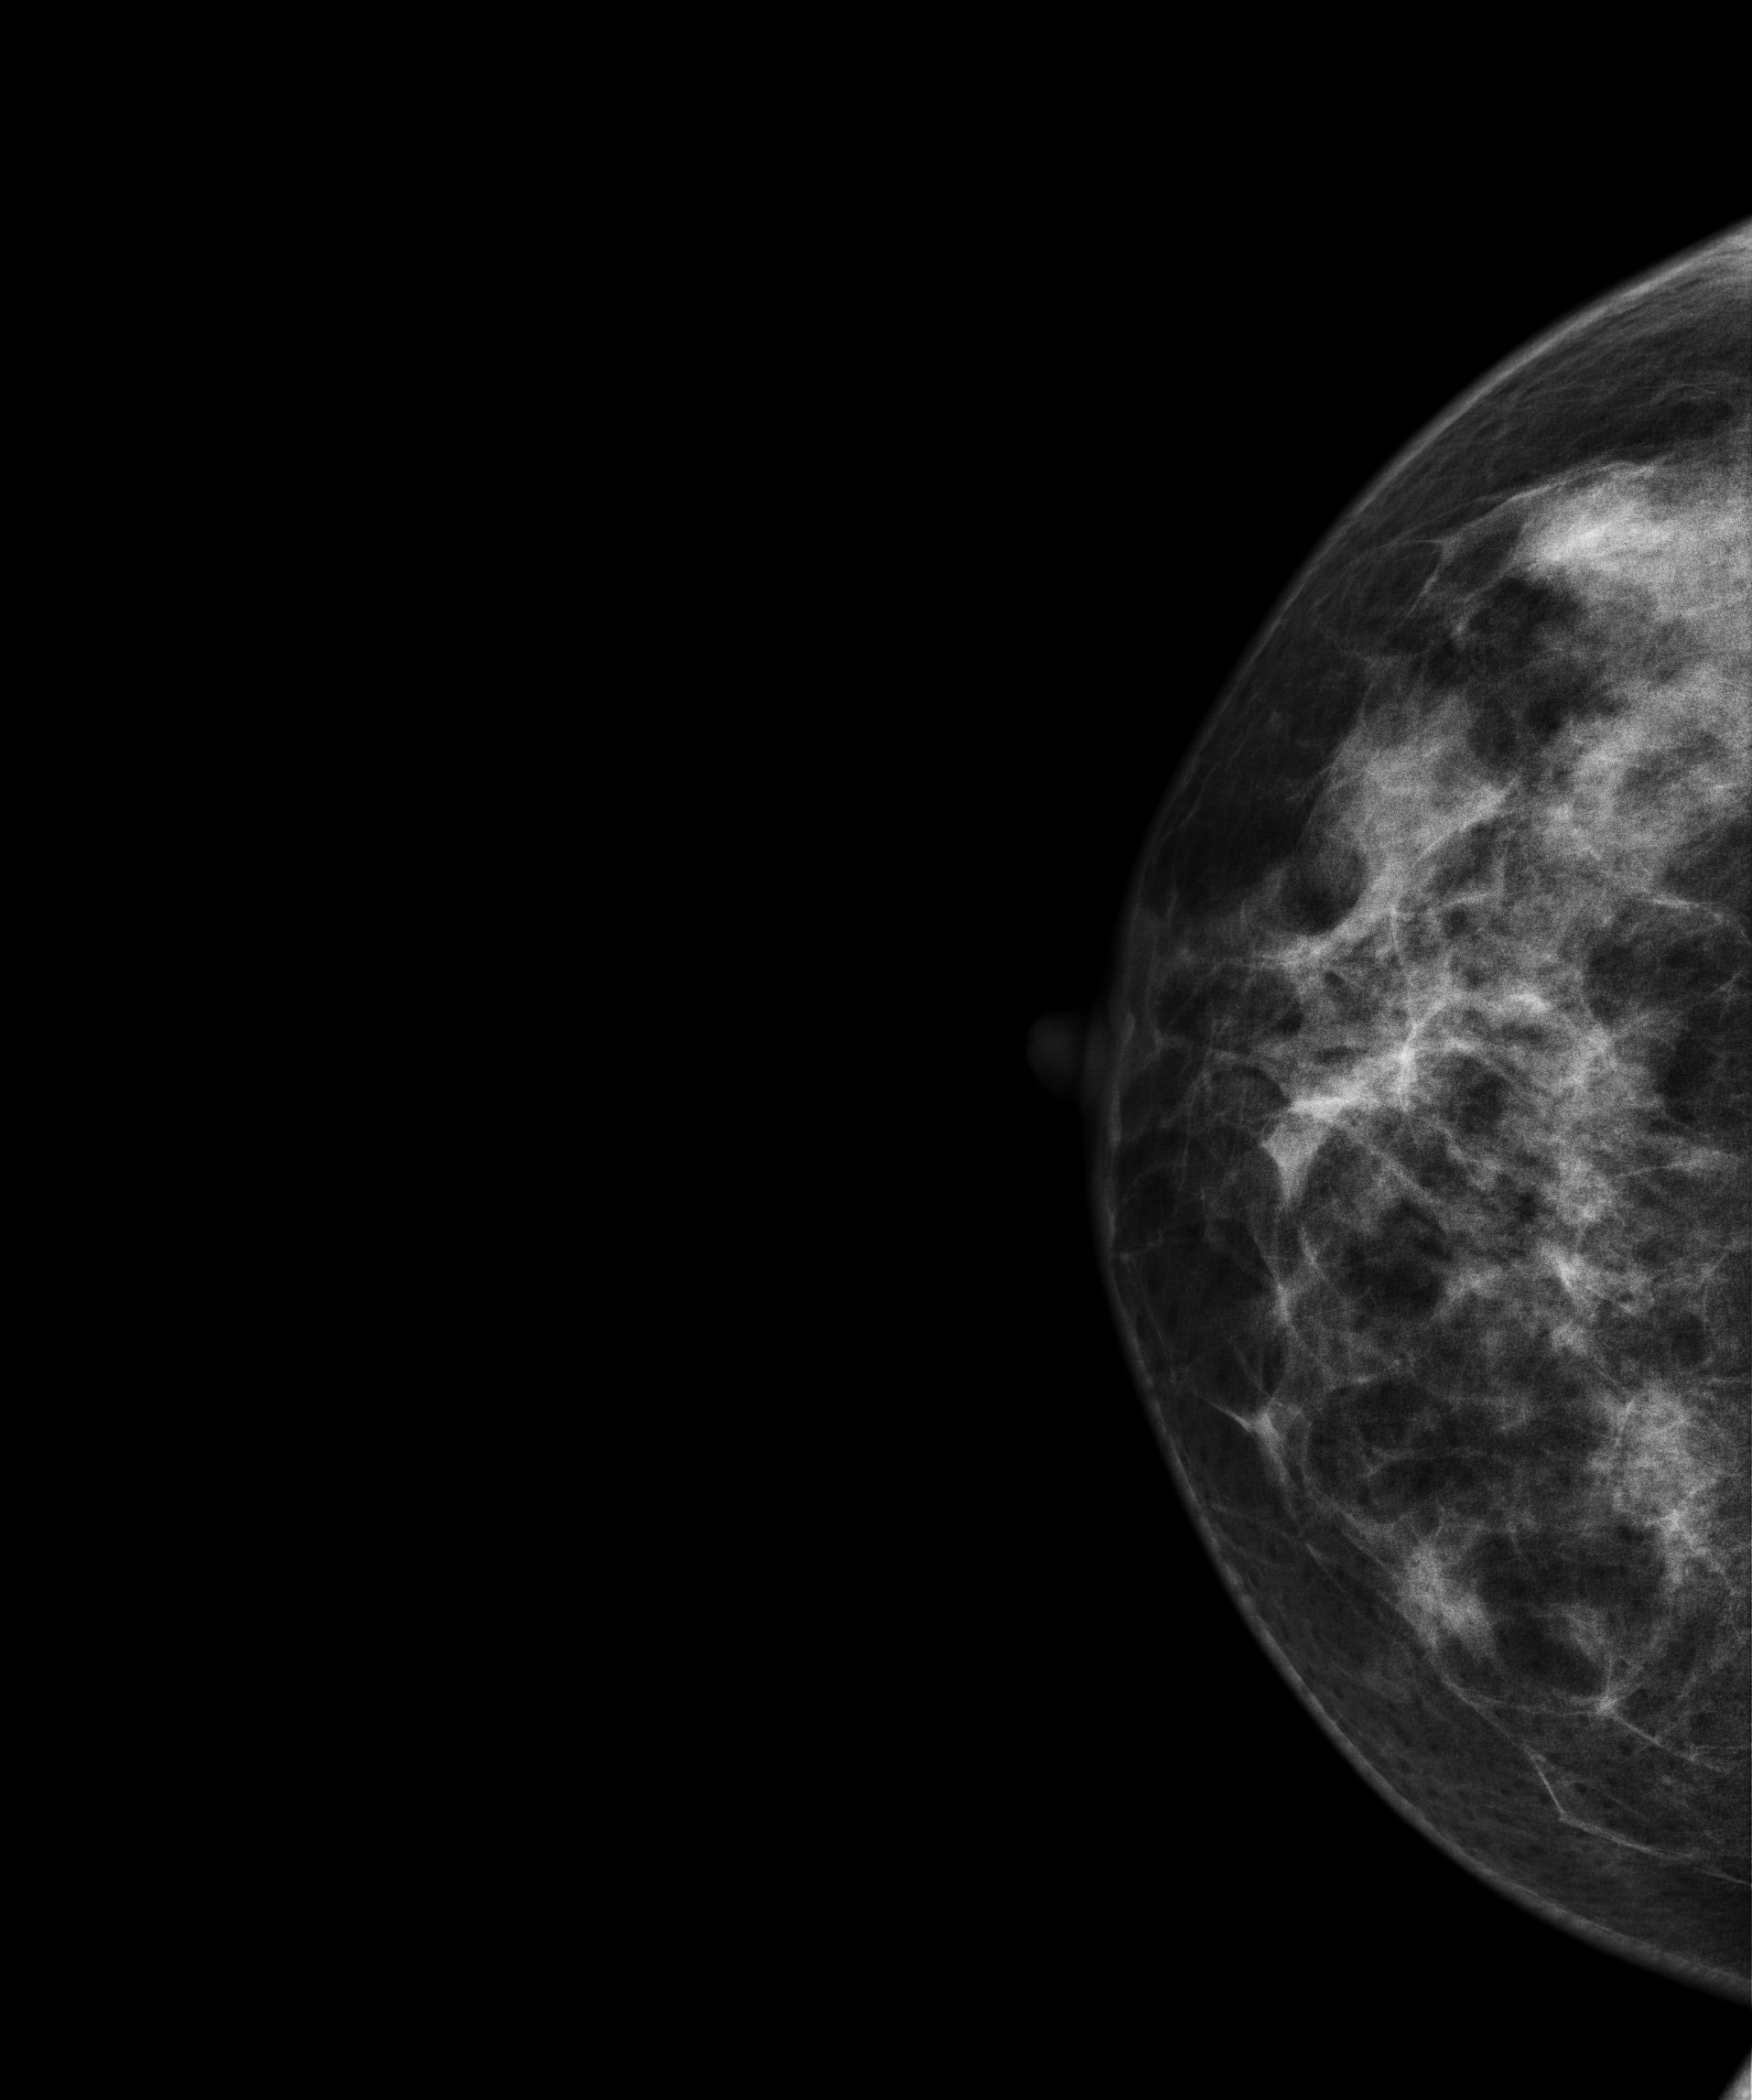
Right-breast mammogram, CC. Patient age 49.
Contralateral breast — no documented abnormality on this side.